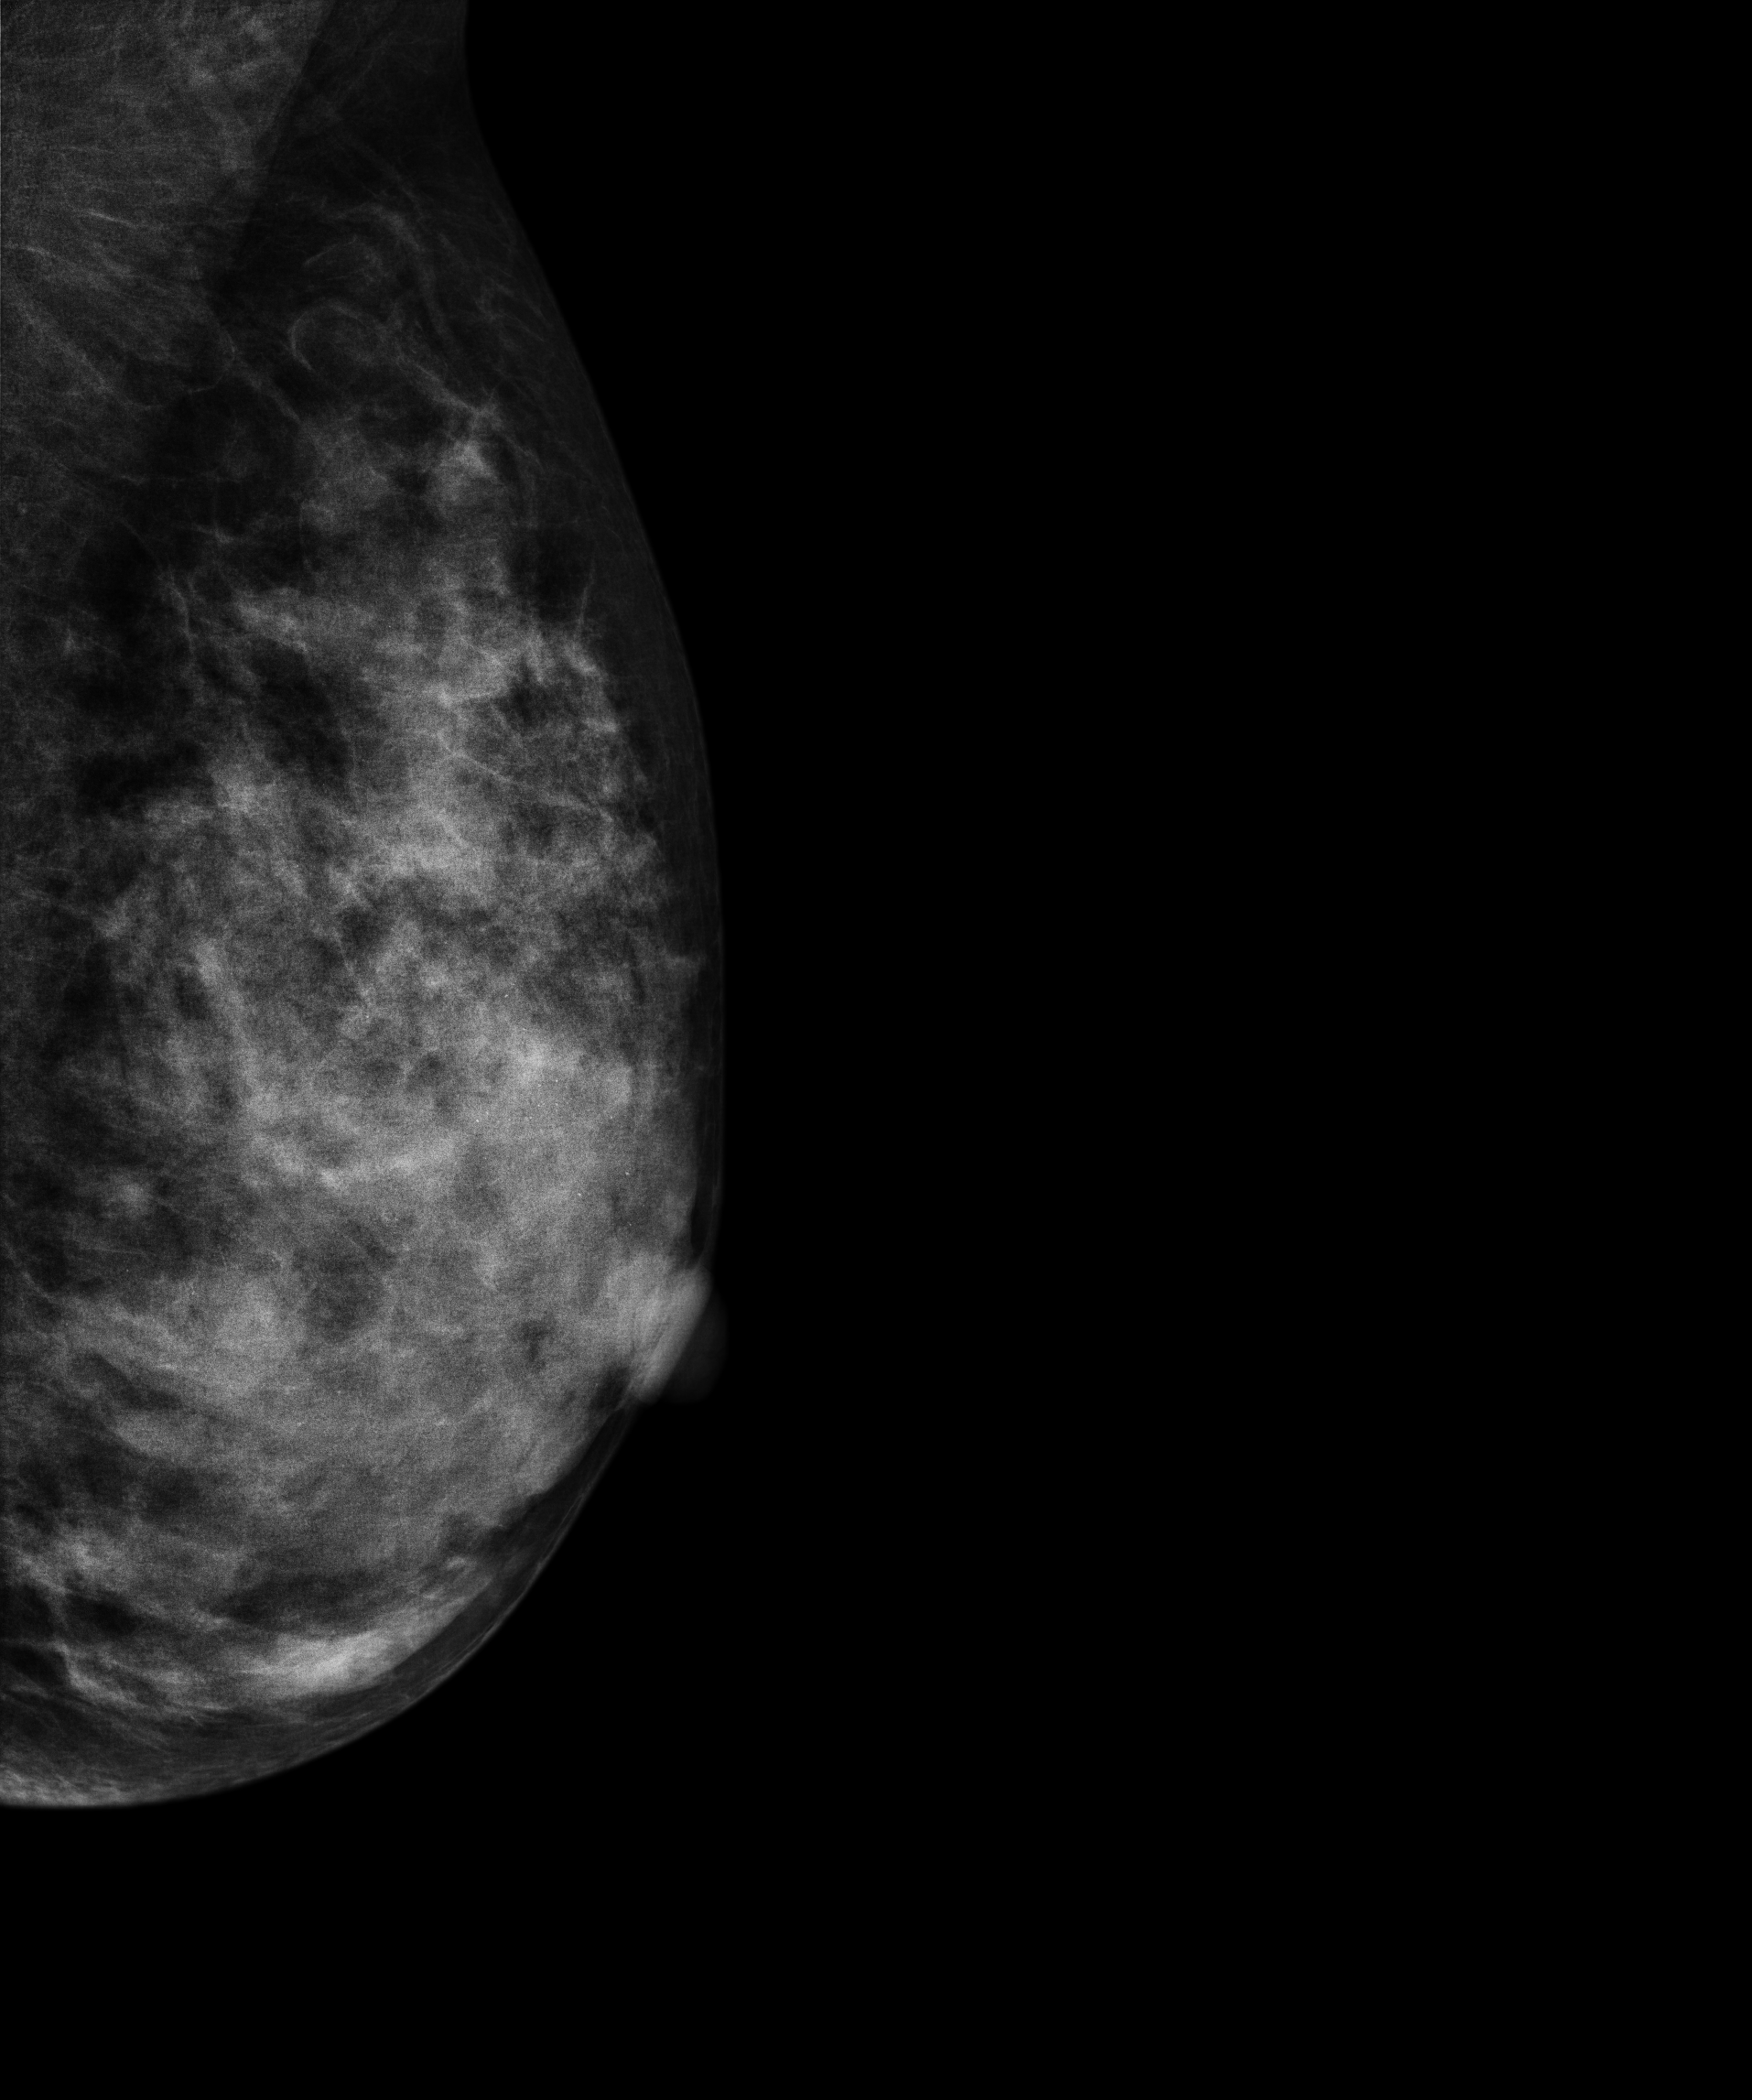
MLO mammogram of the left breast. Patient age 43.
Contralateral breast — no documented abnormality on this side.